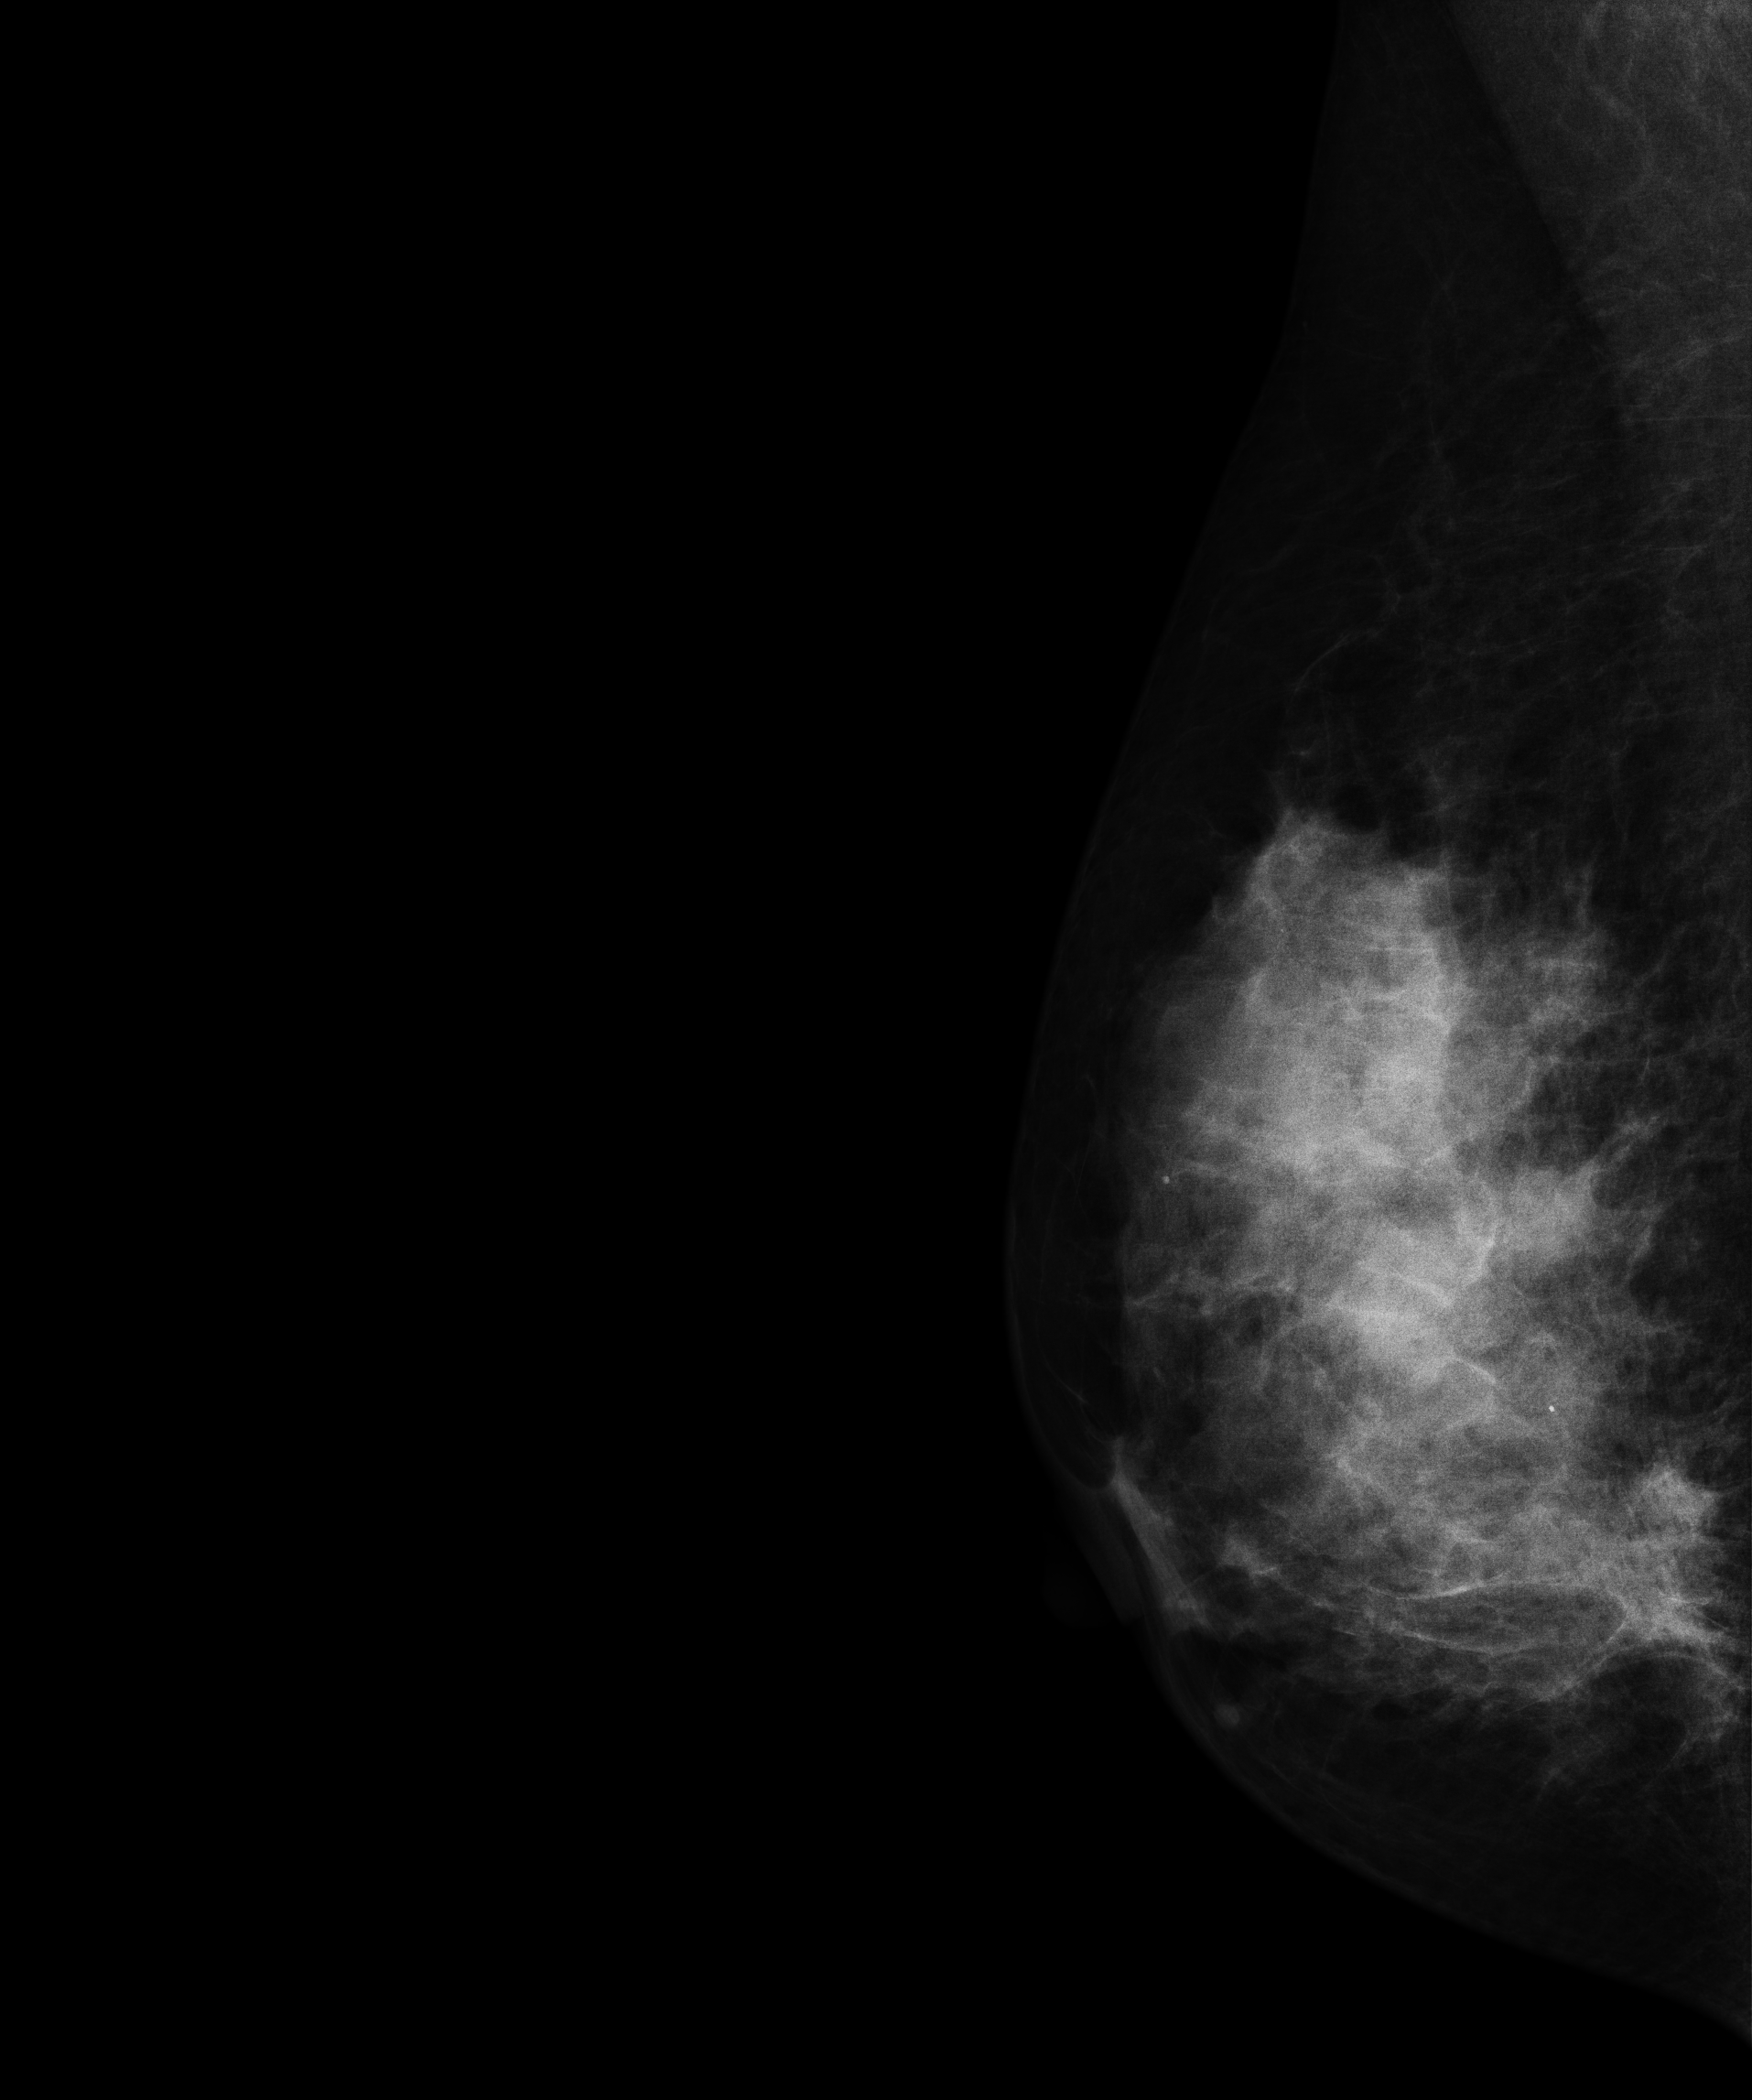
Right-breast mammogram, MLO. 49 y/o patient.
This breast has a mass, pathology-confirmed malignant. Molecular subtype: luminal B.